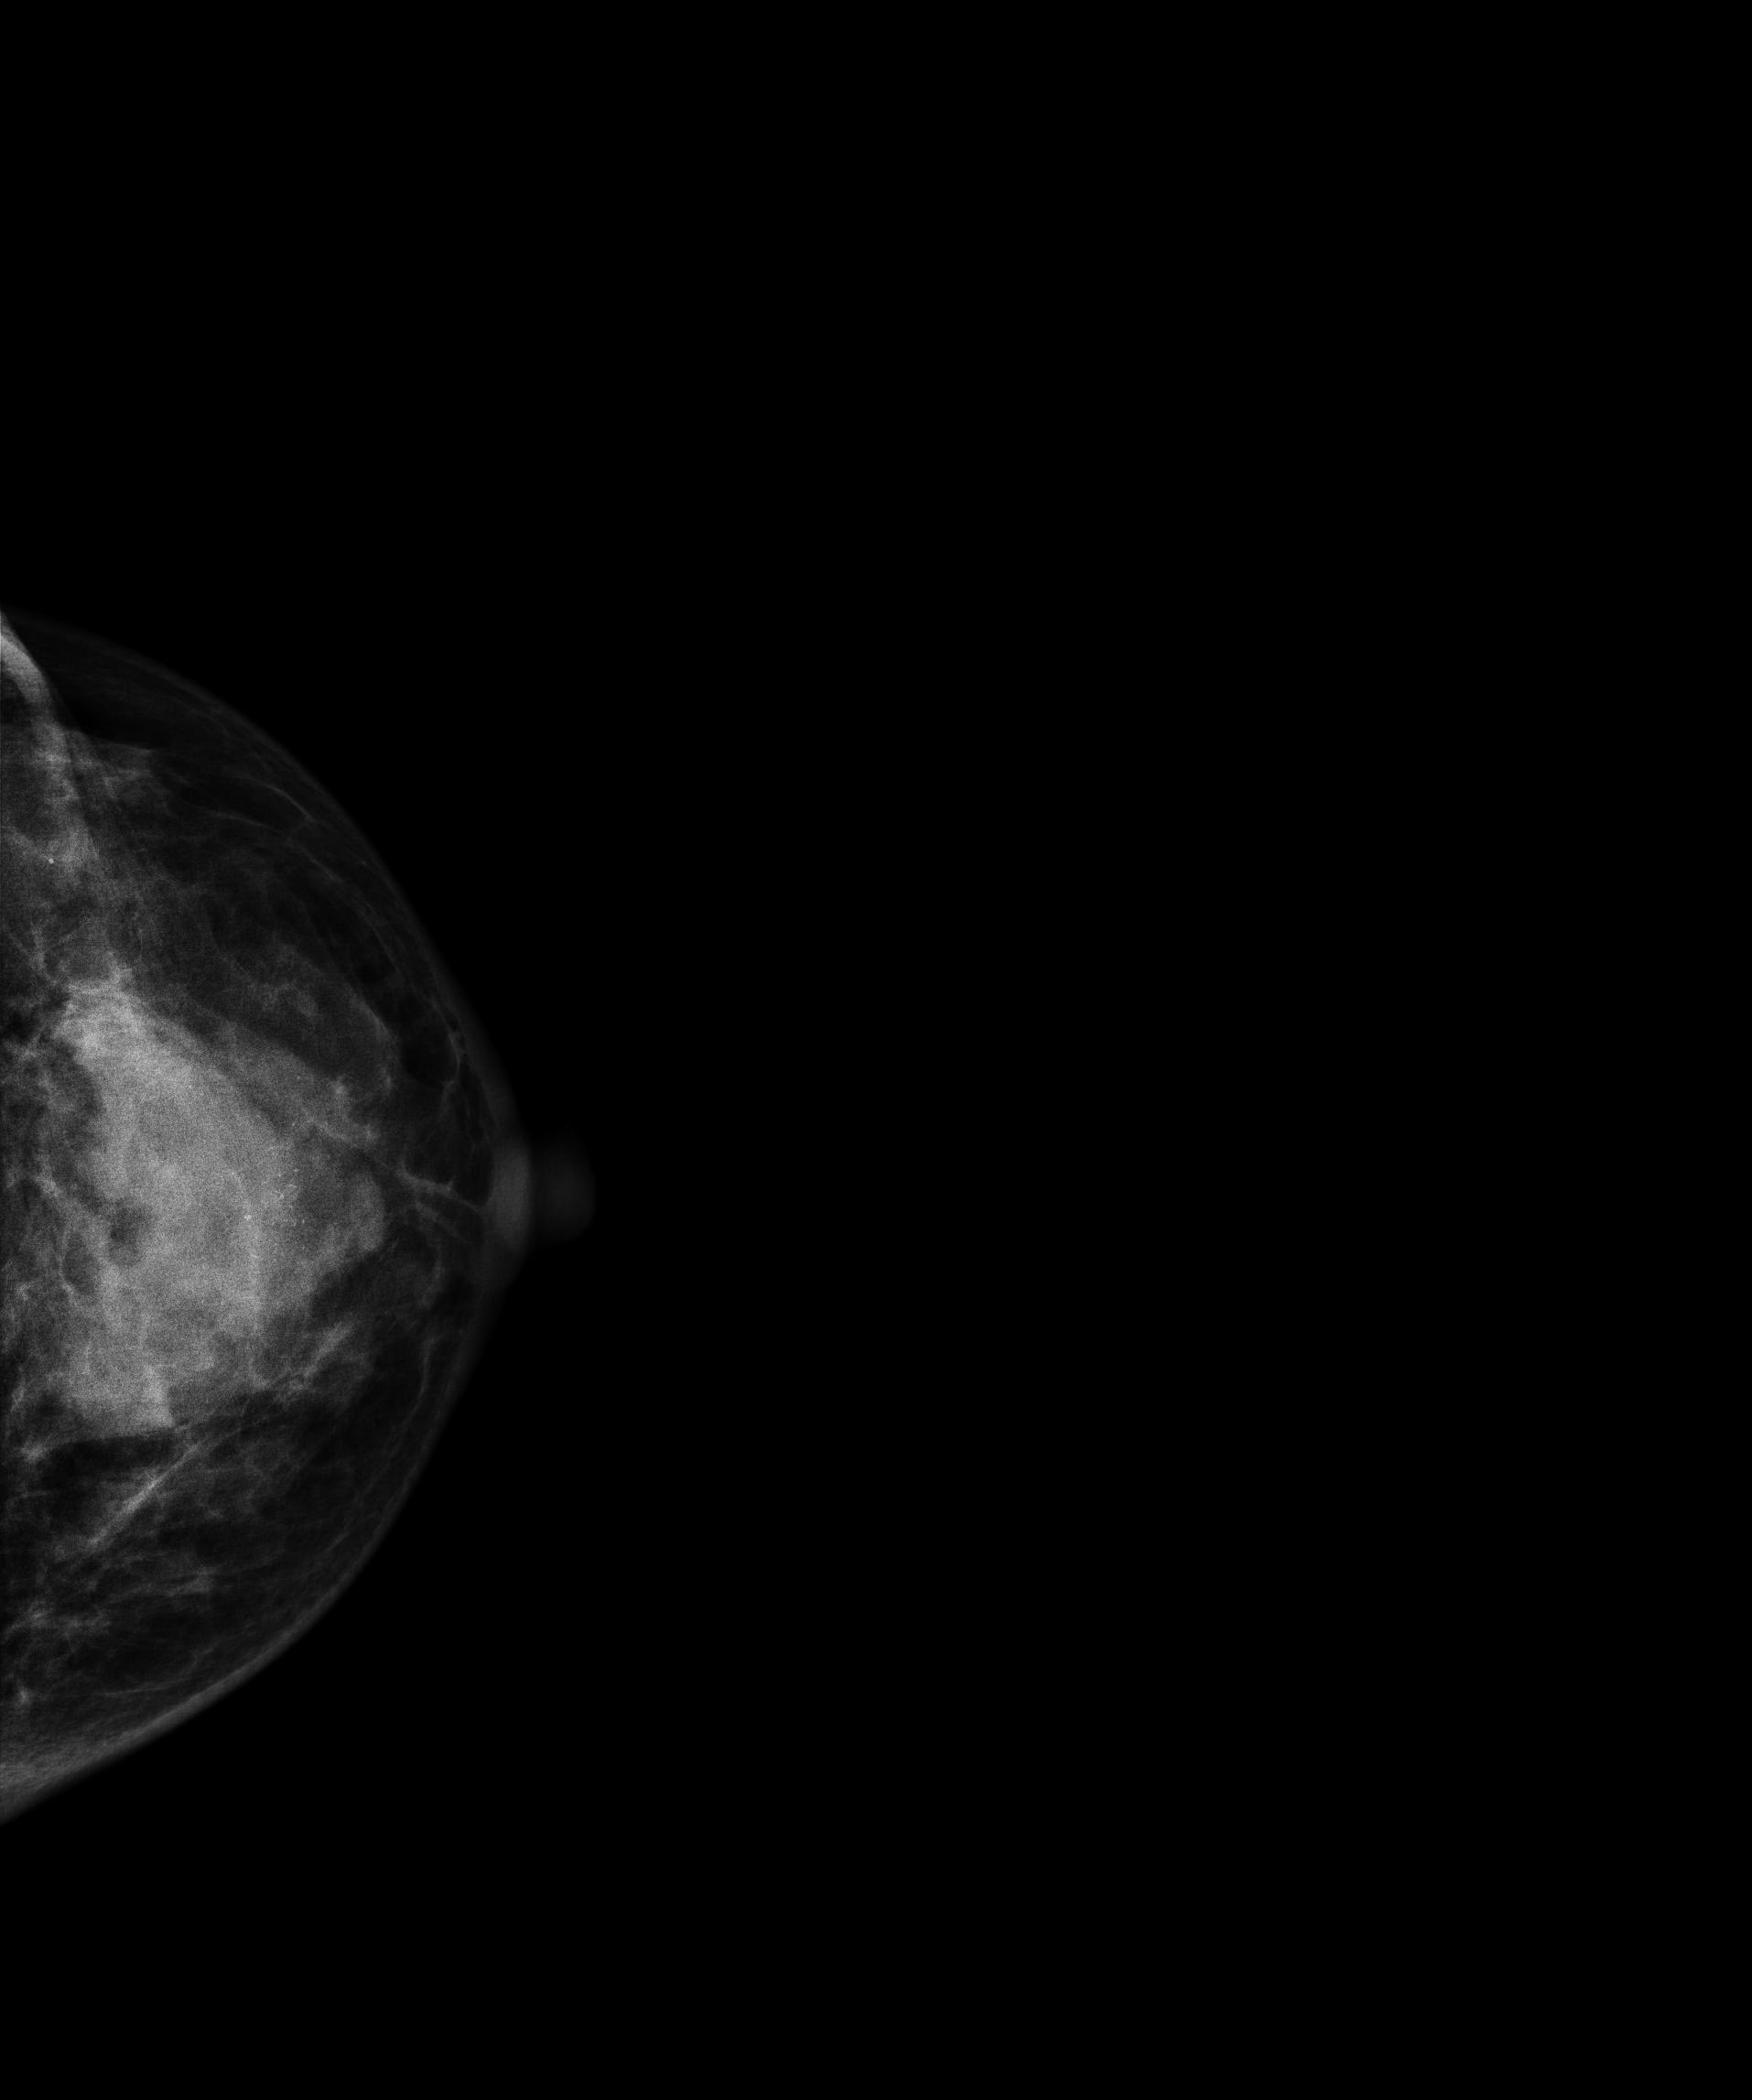
Left-breast mammogram, CC. 49 y/o patient.
This breast has a mass and calcifications, biopsy-confirmed malignant. Molecular subtype: triple-negative.